CC mammogram of the left breast. 32-year-old patient.
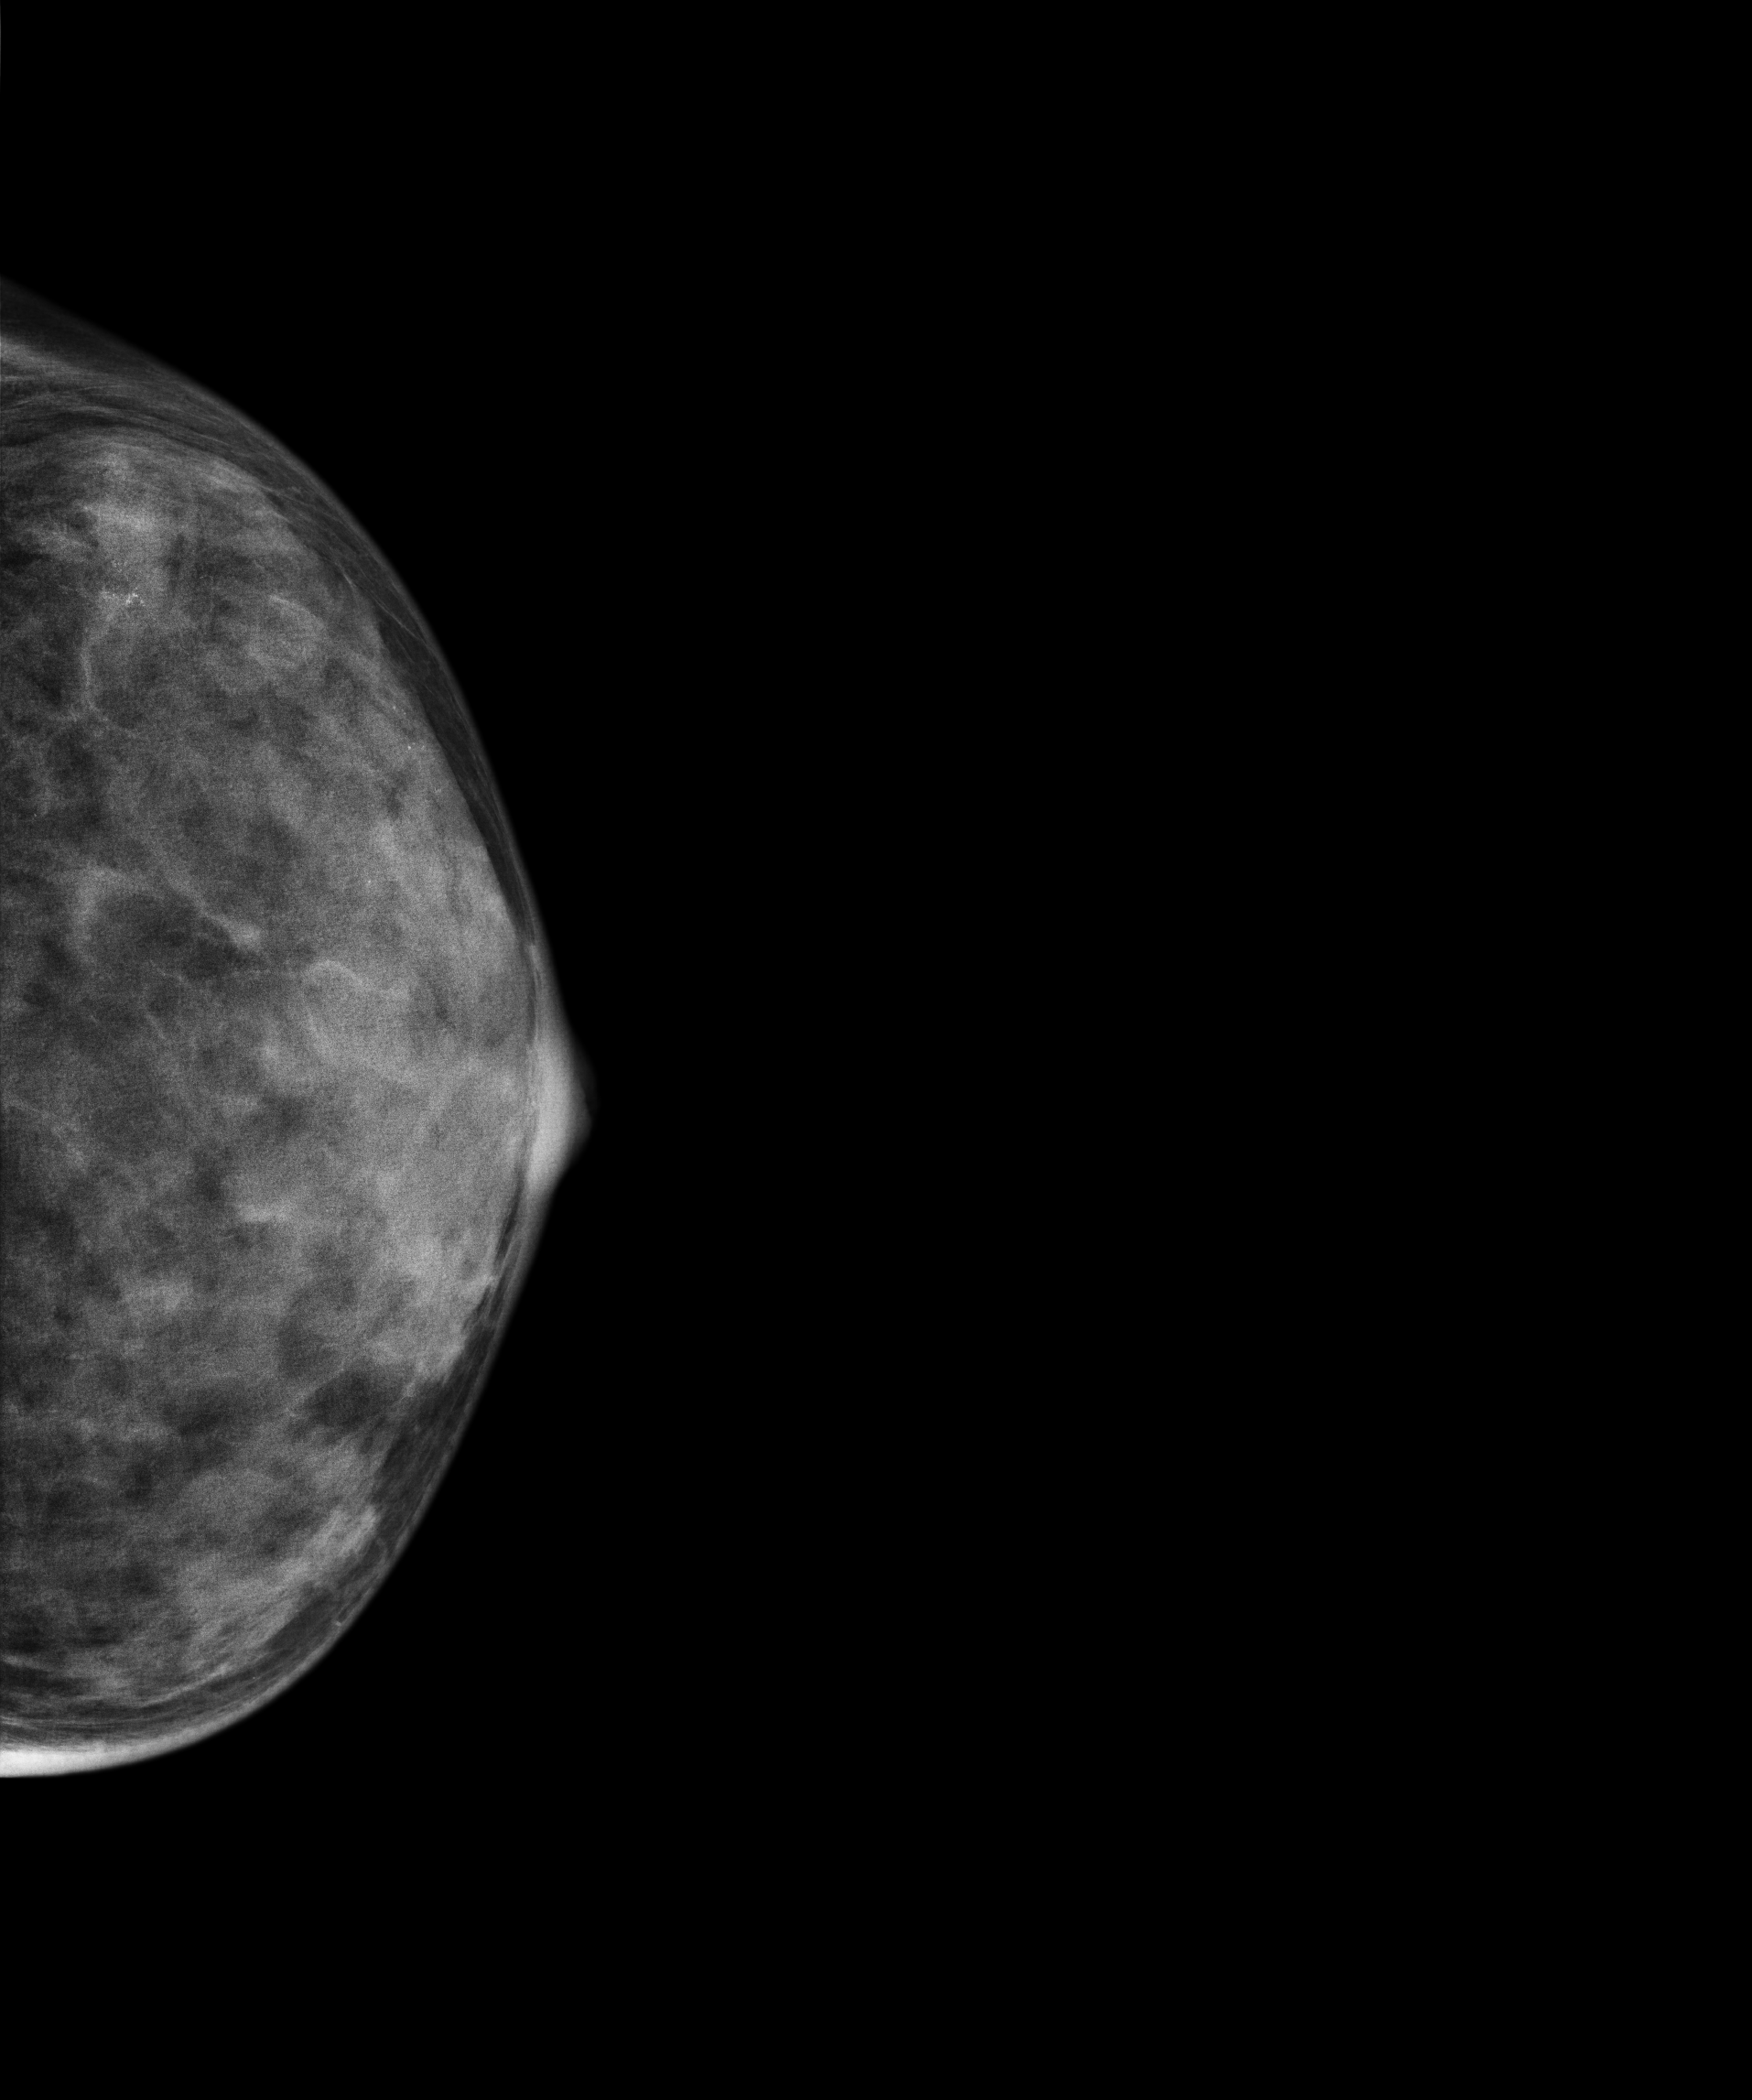
This breast has a mass and calcifications, biopsy-proven malignant. Molecular subtype: luminal A.